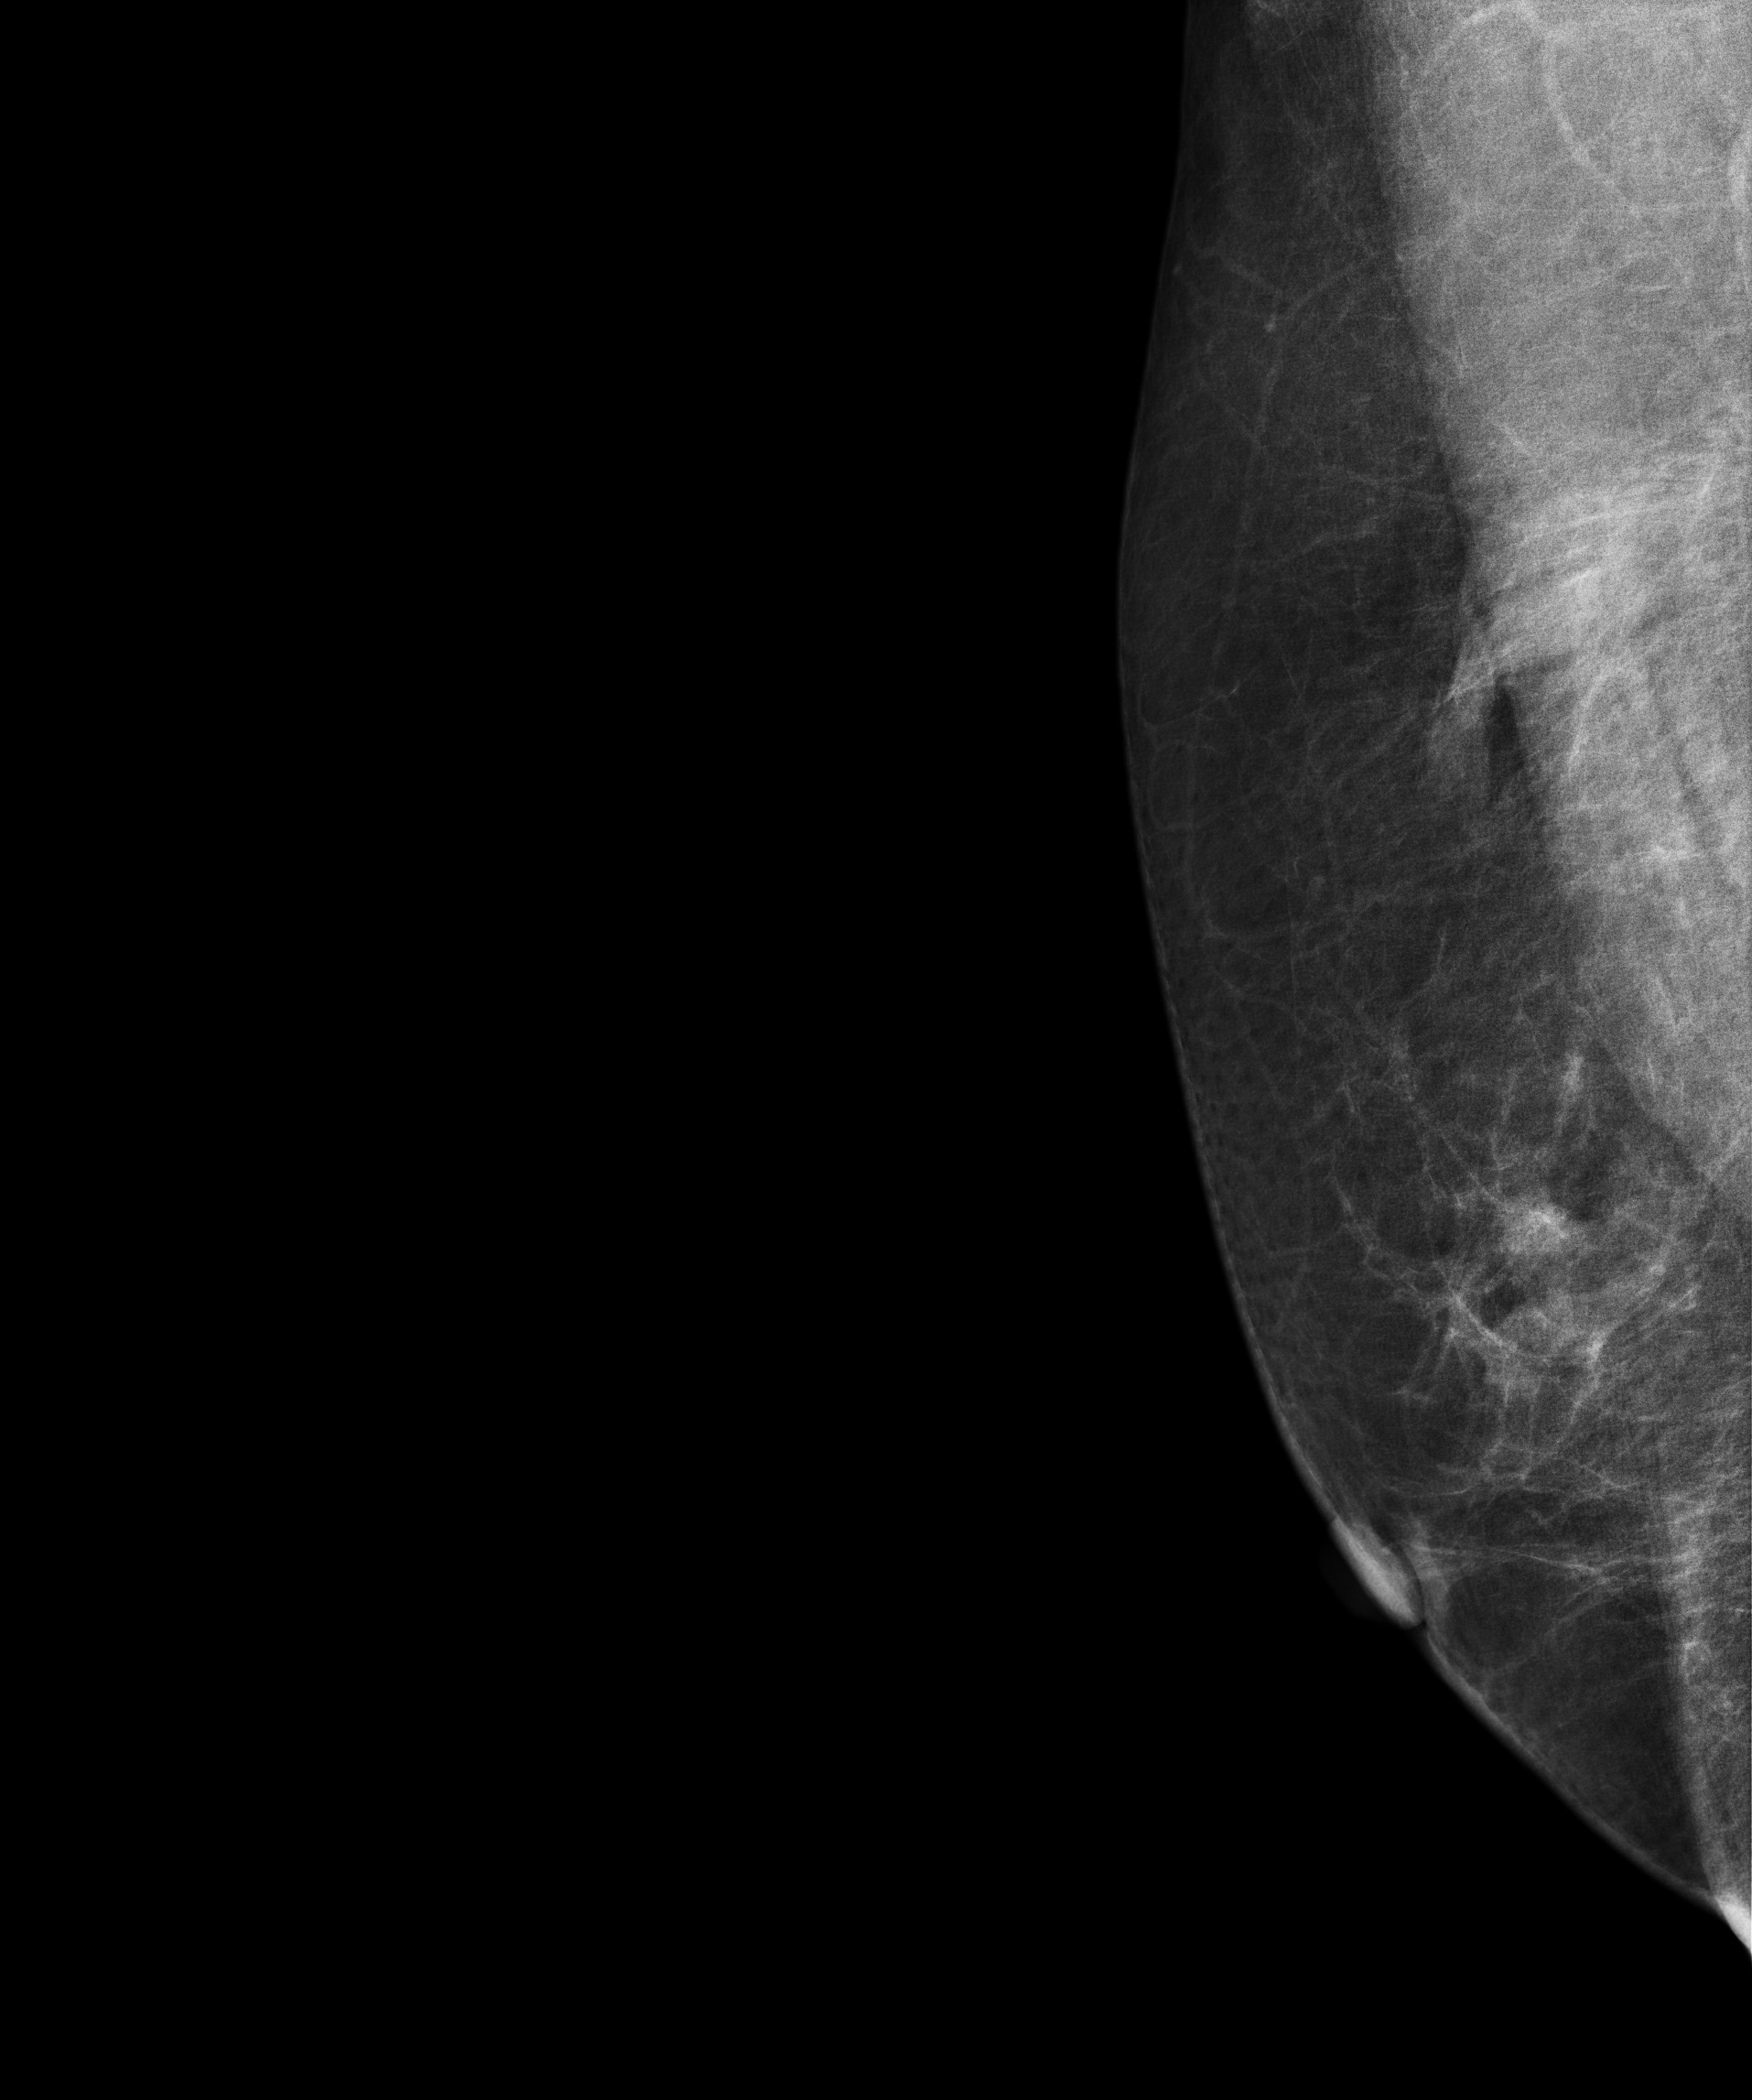
Mammogram, right breast, medio-lateral oblique view. 52 y/o patient.
Contralateral breast — no documented abnormality on this side.